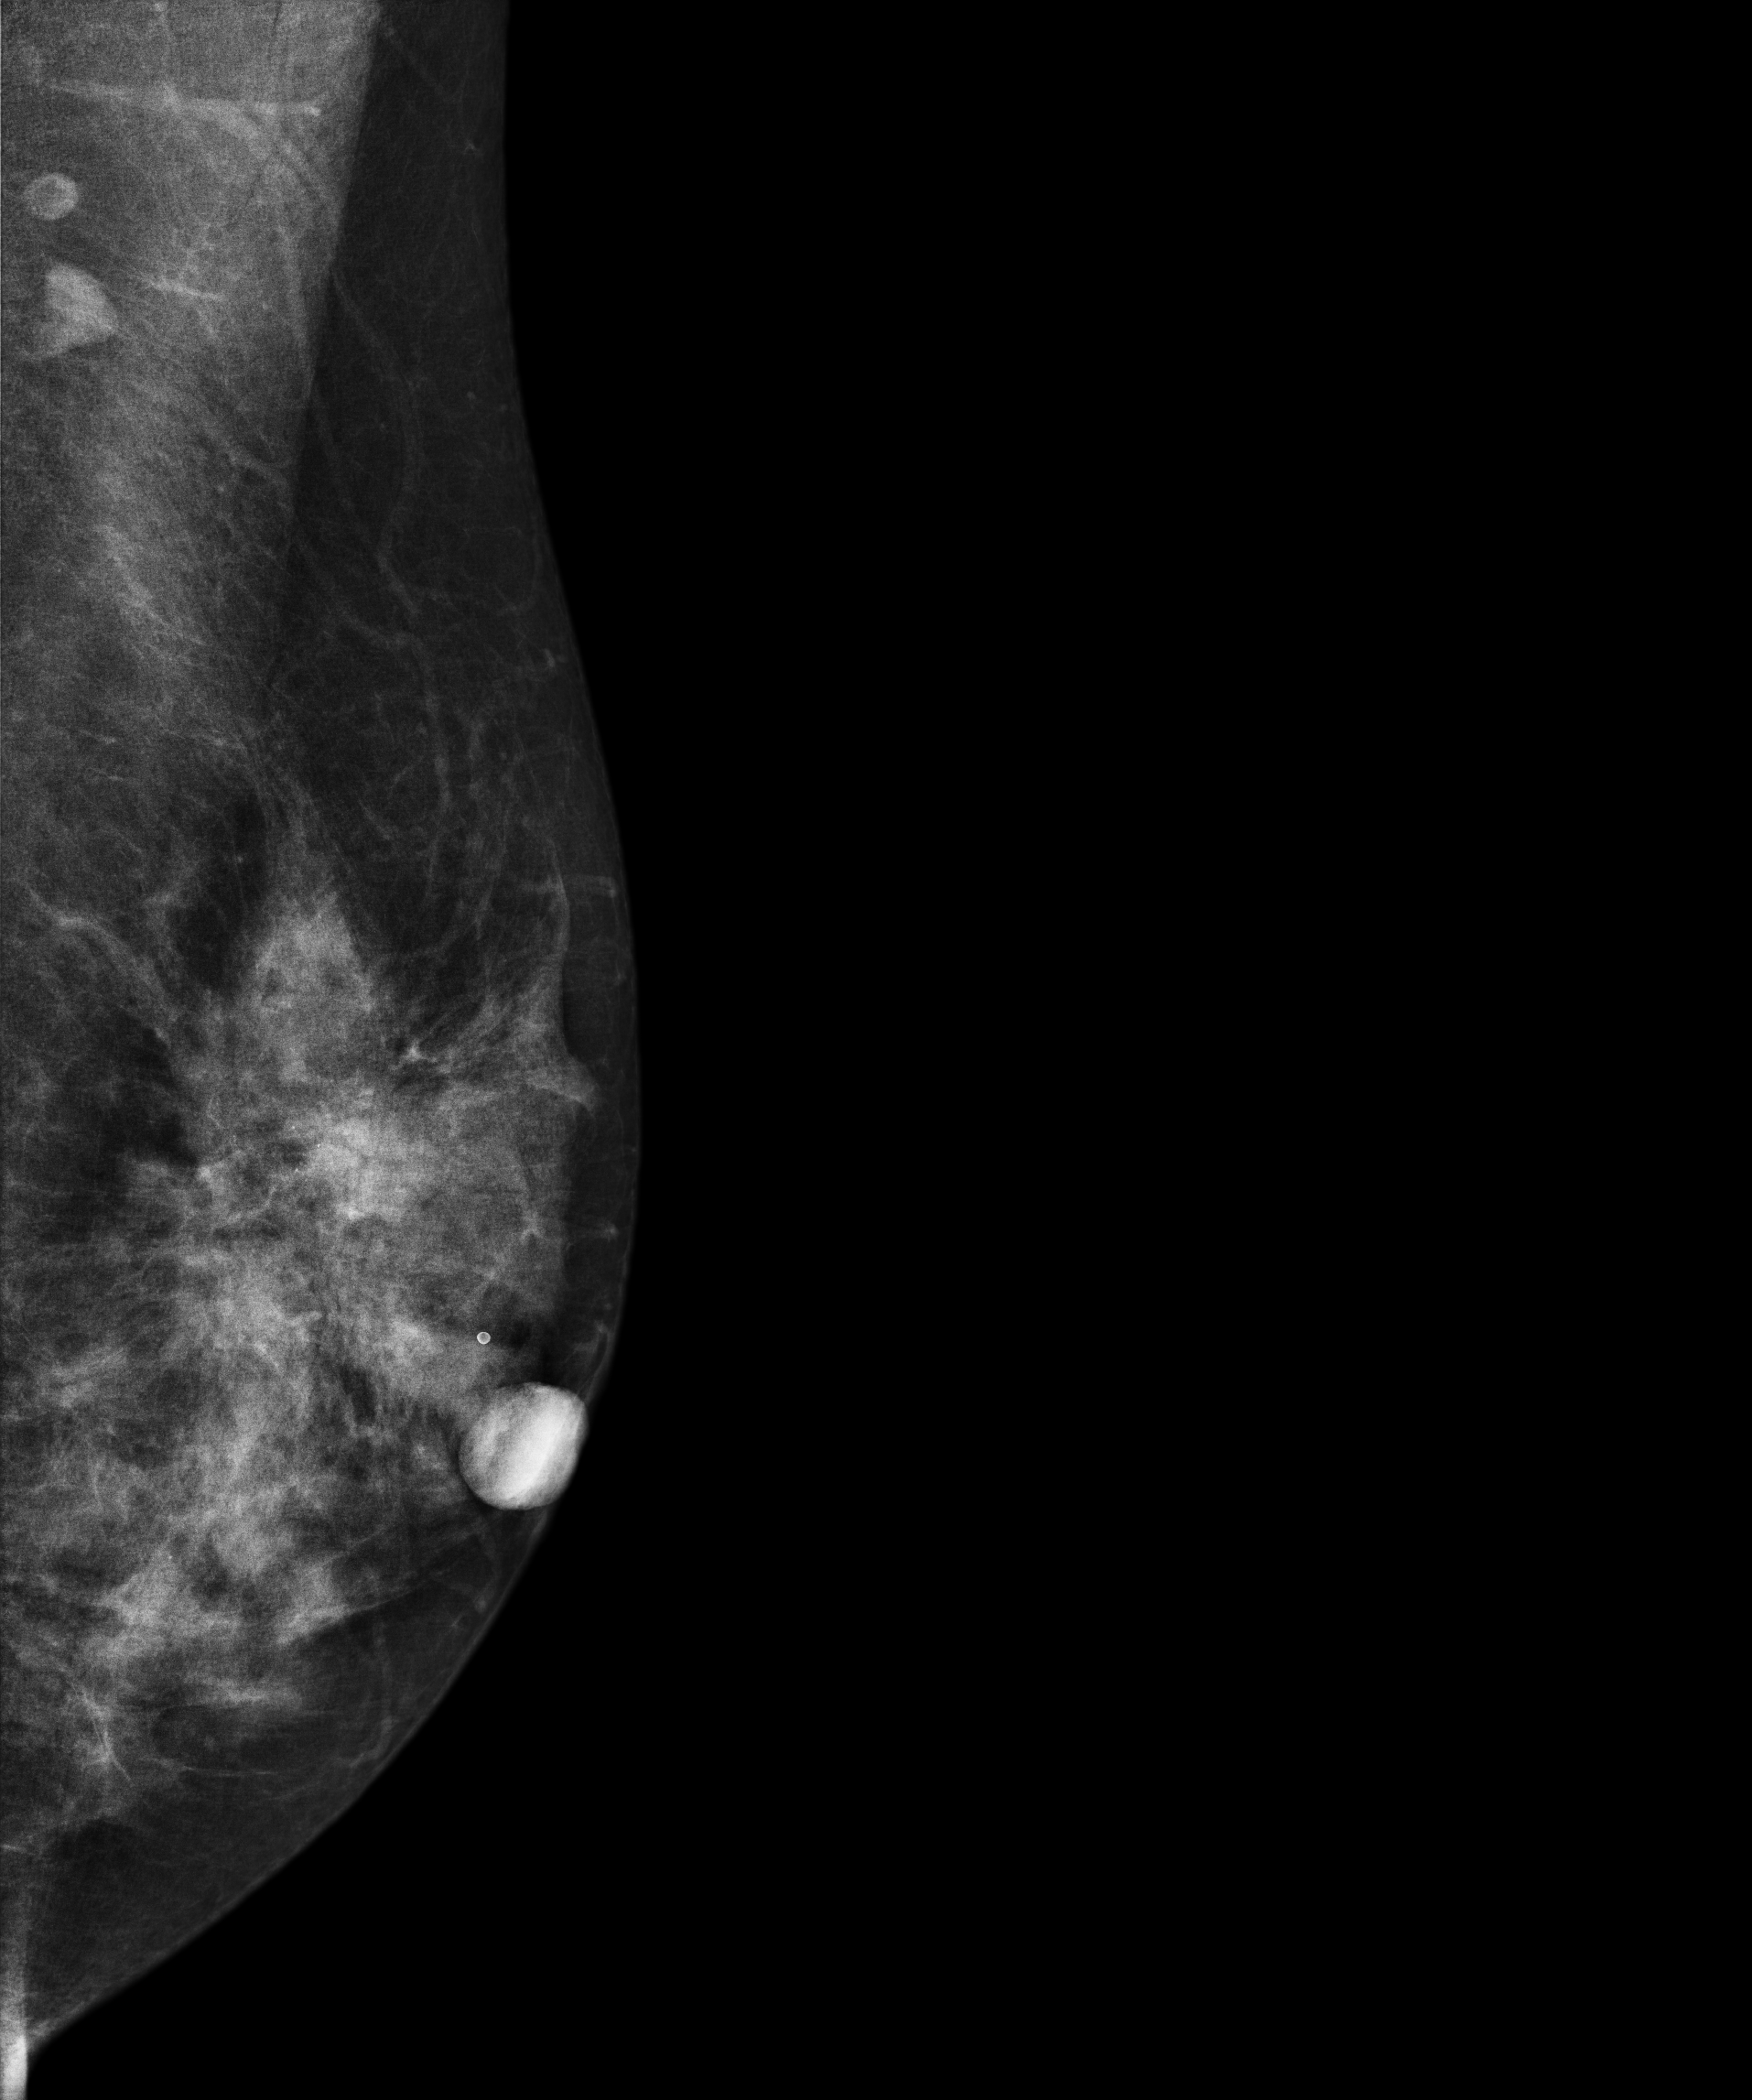
Mammogram — left medio-lateral oblique. Patient age 44.
This breast has a mass and calcifications, biopsy-proven malignant. Molecular subtype: luminal B.